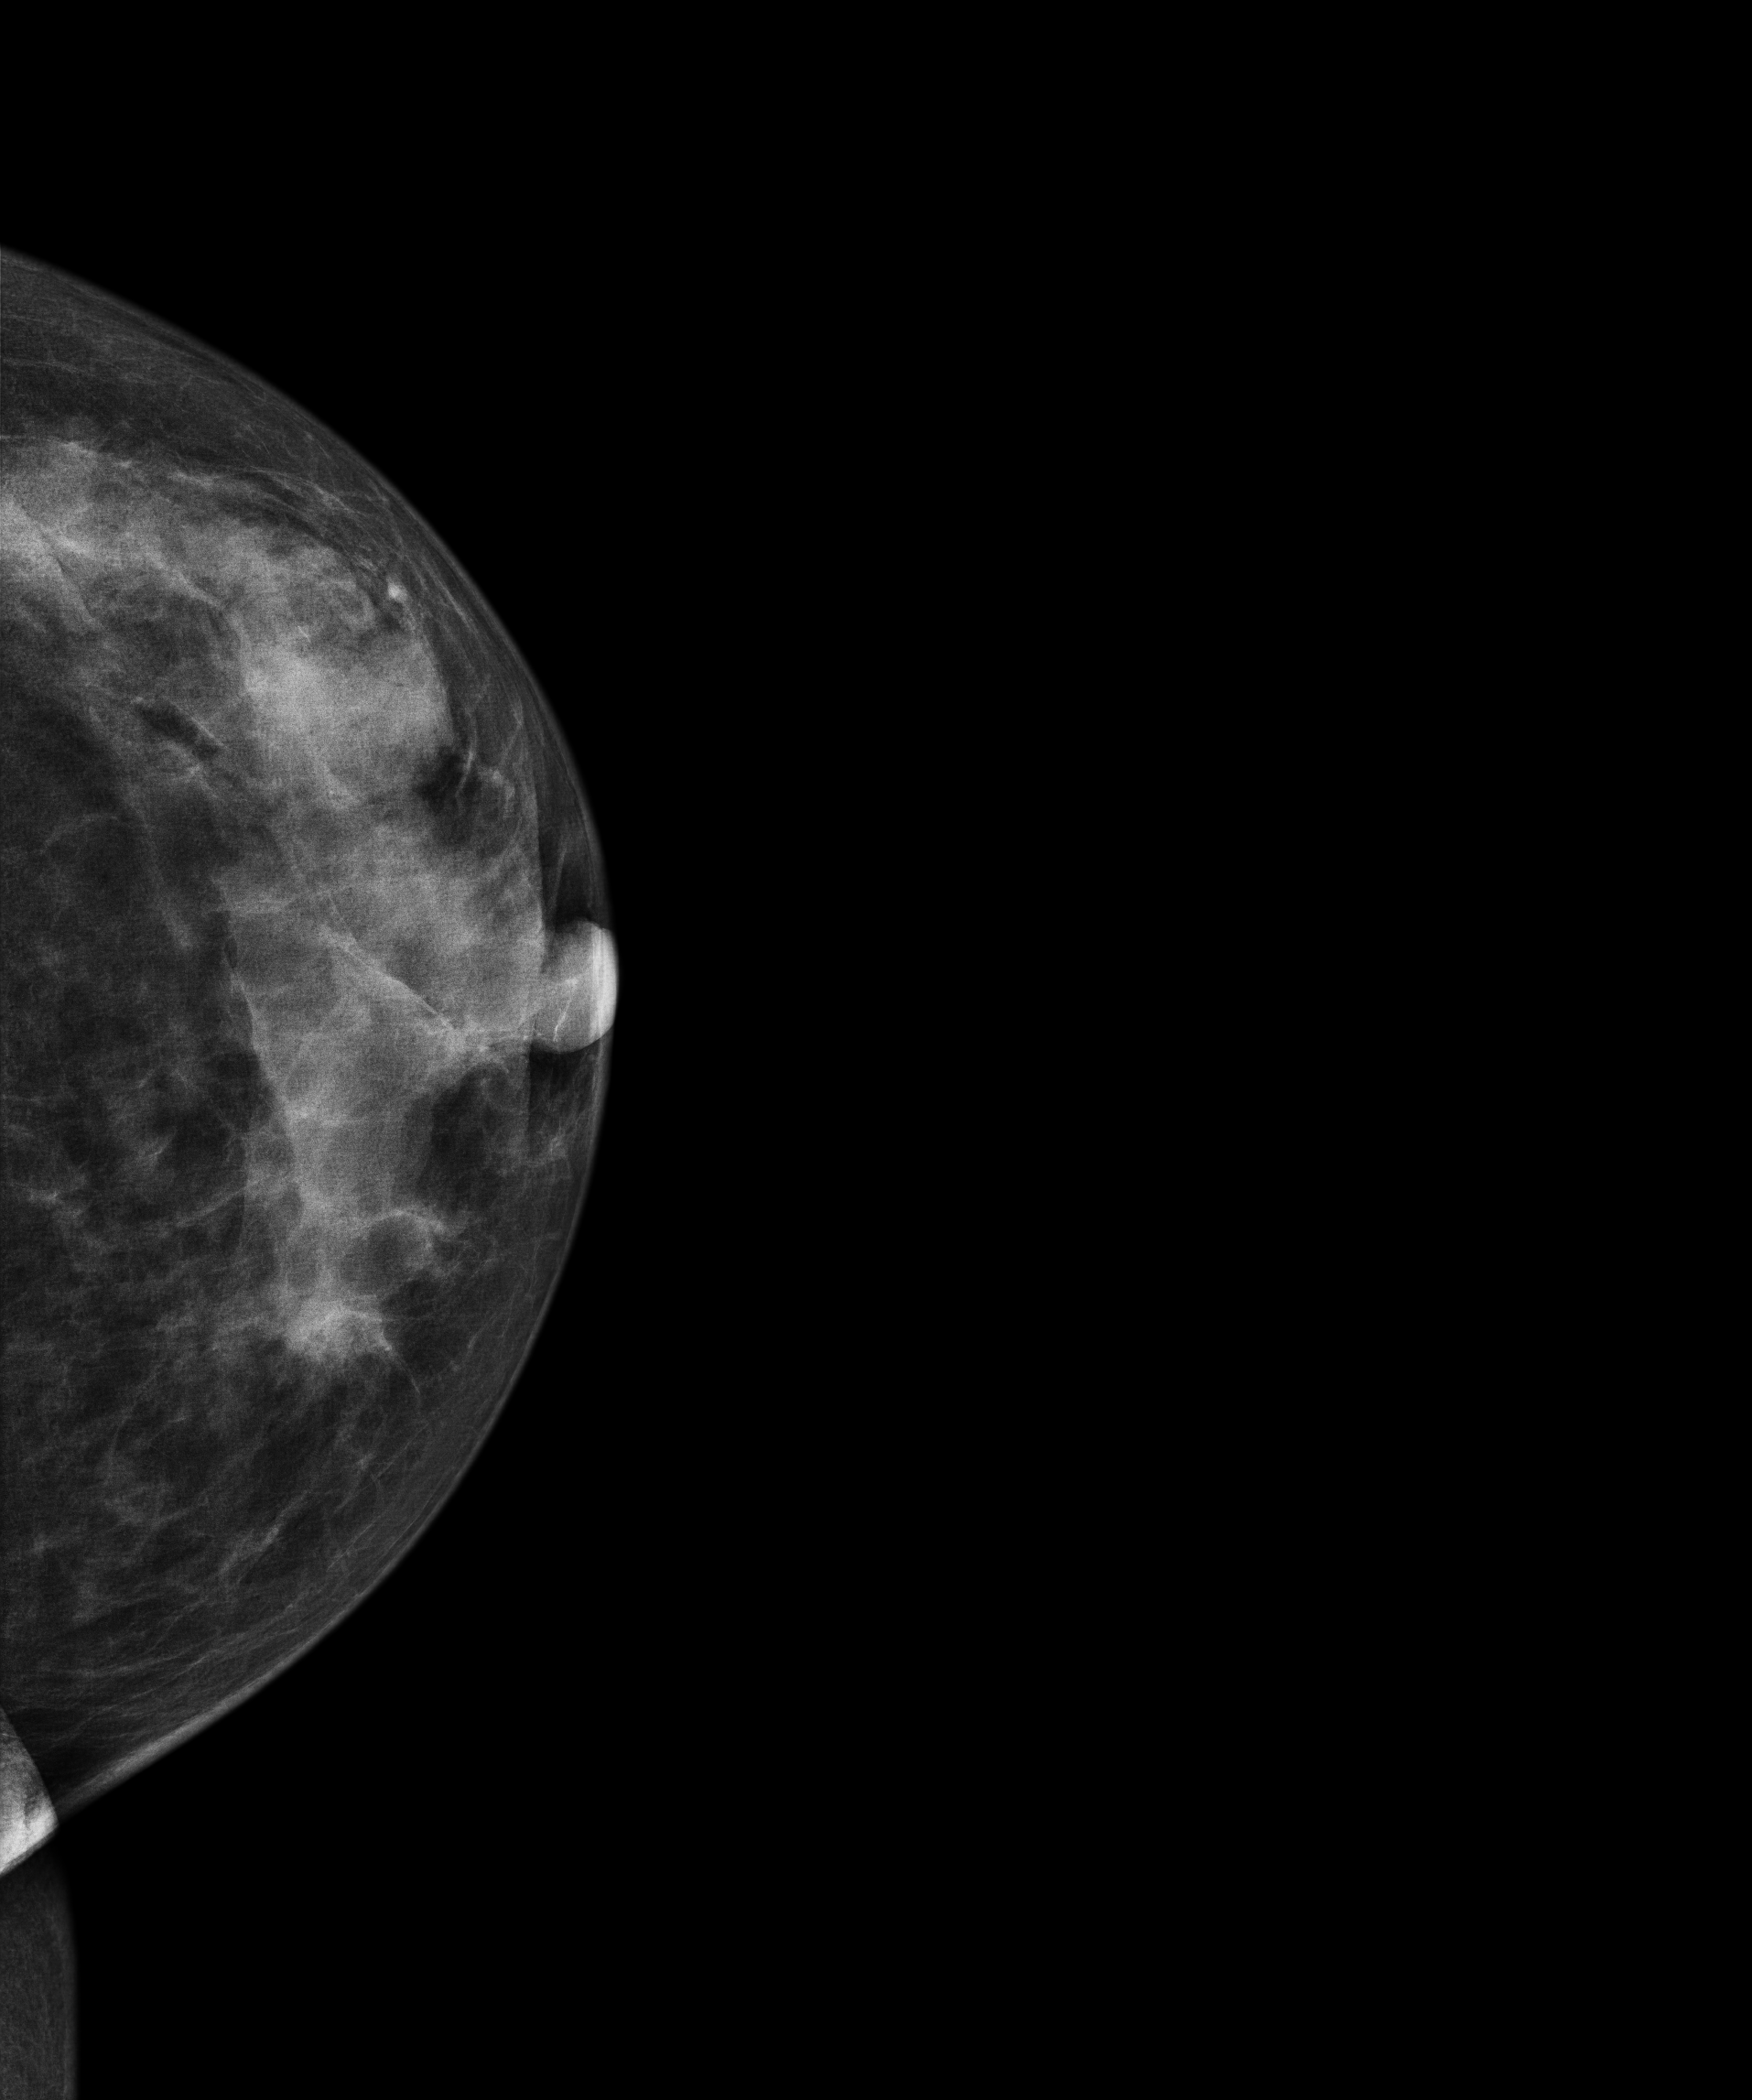
Mammogram — left cranio-caudal. Patient age 36.
This breast has a mass, pathology-confirmed benign.